Right-breast mammogram, medio-lateral oblique. Patient age 78.
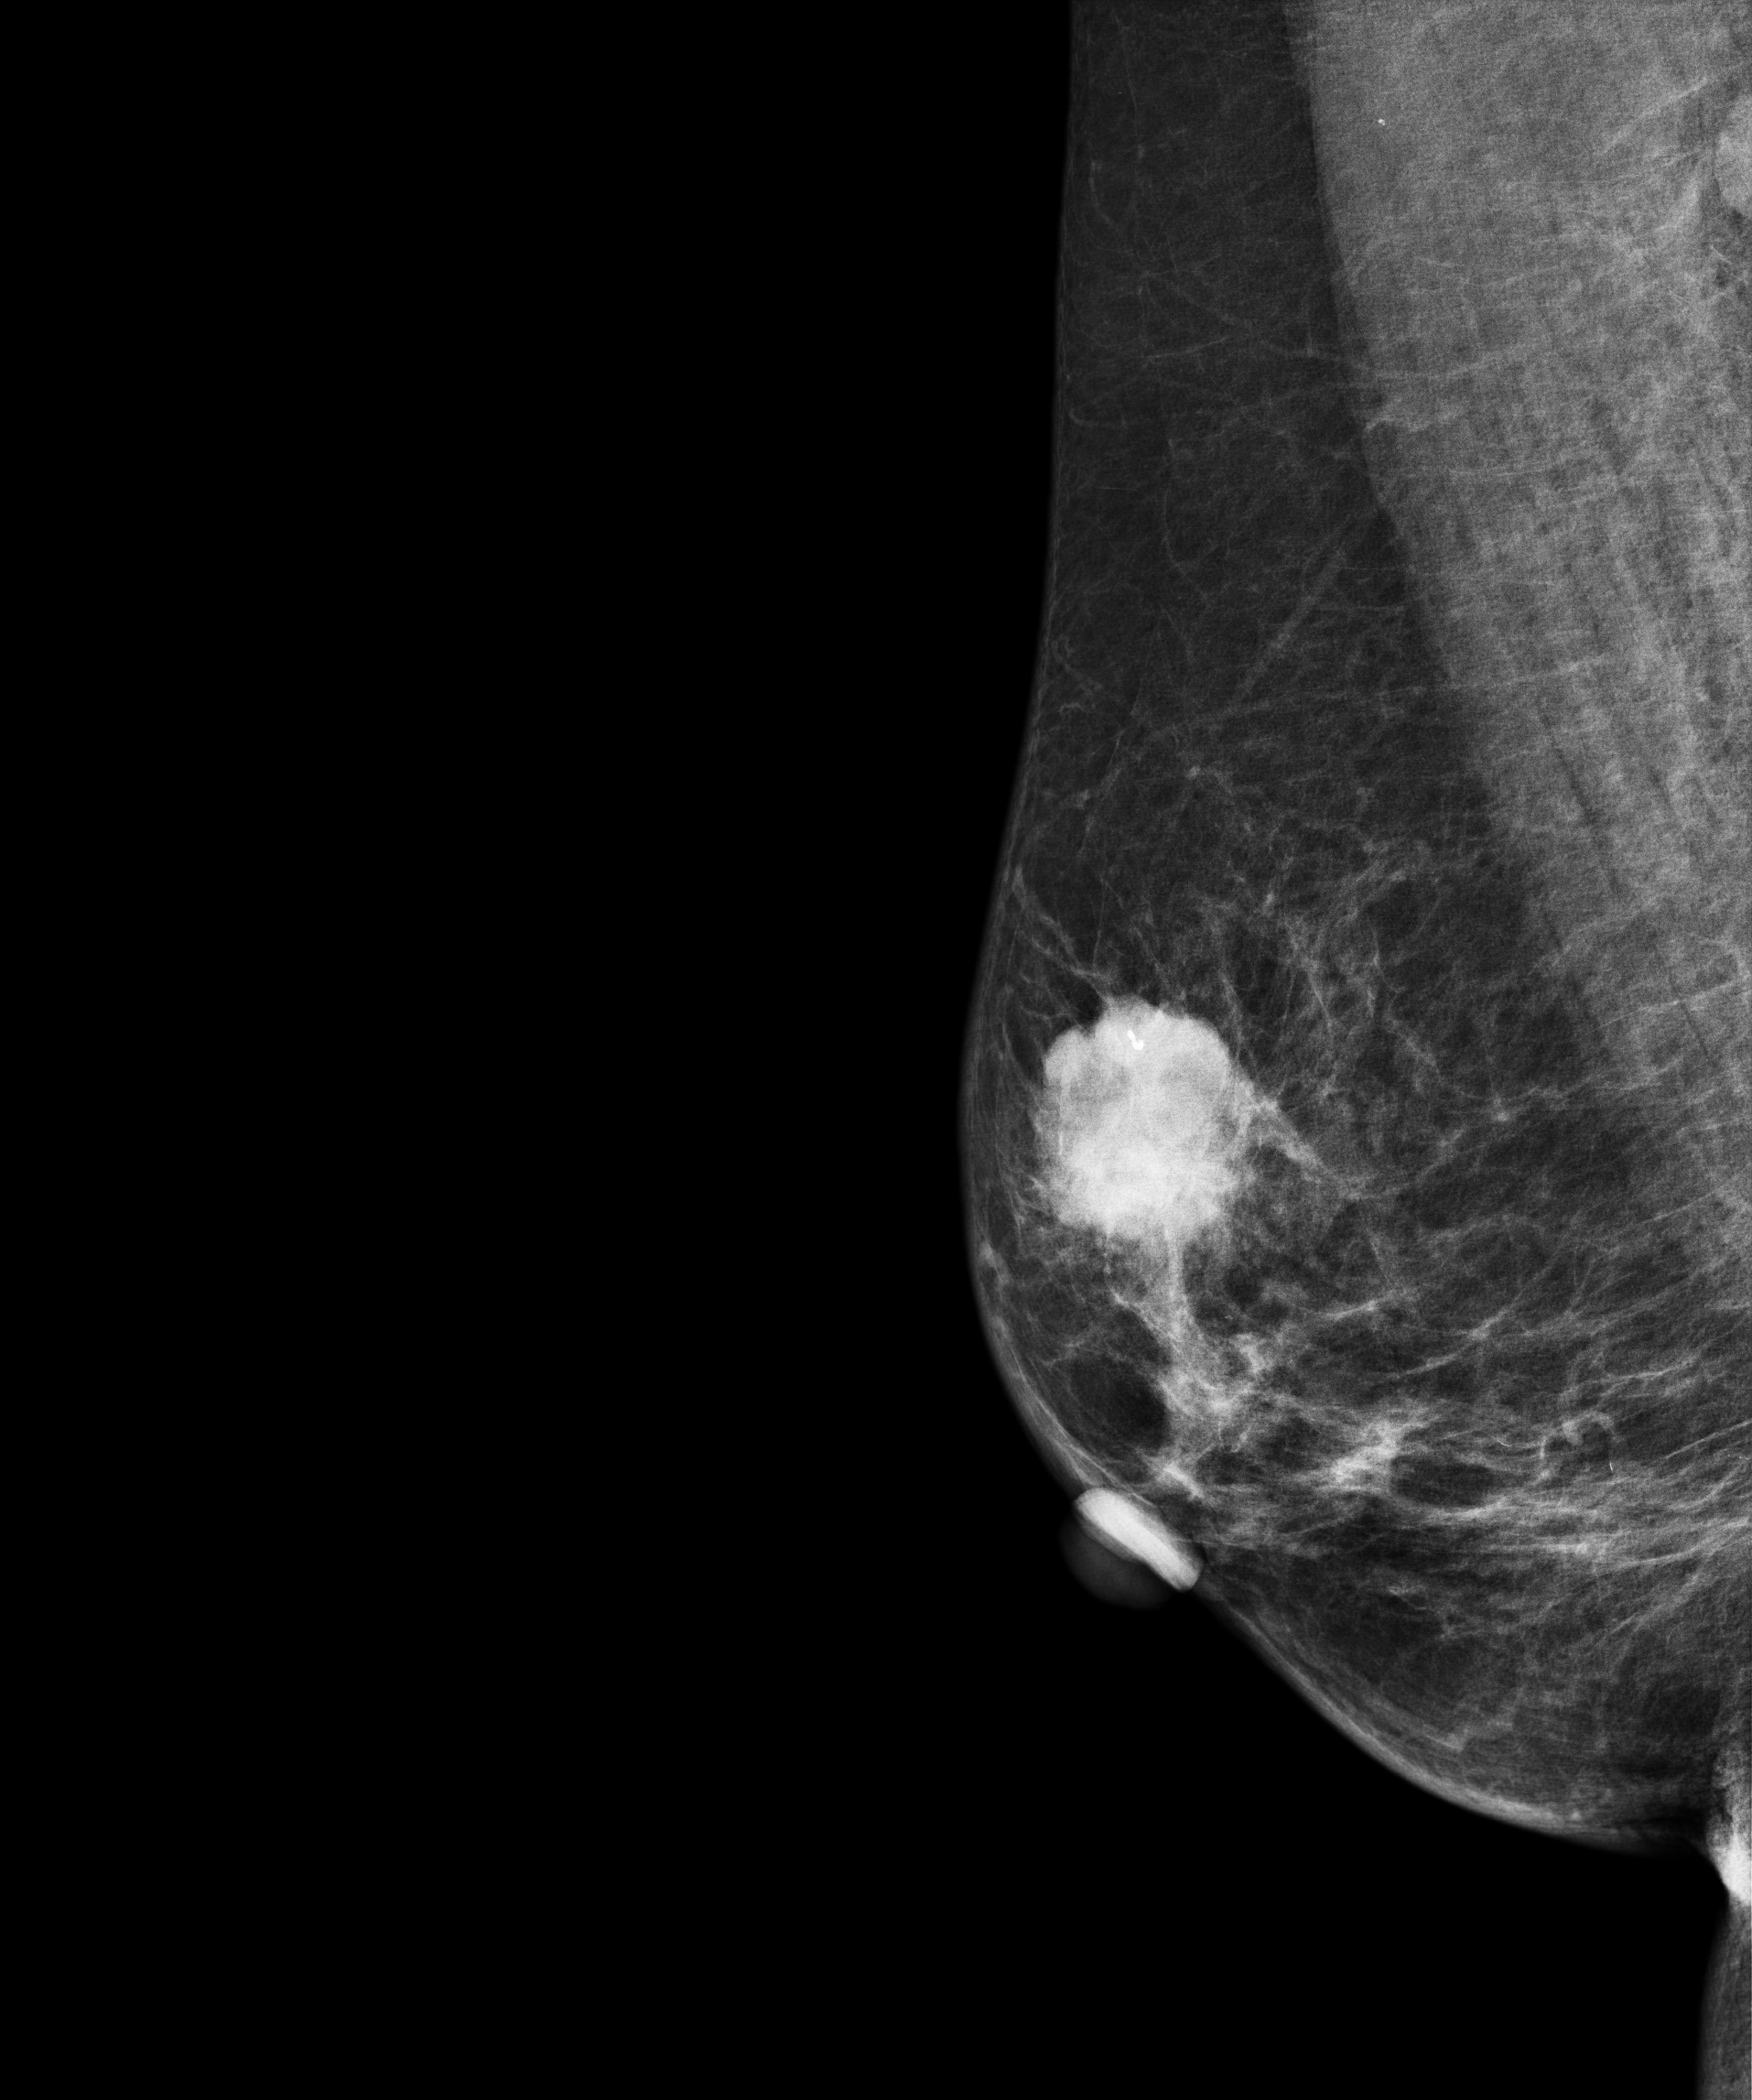
This breast has a mass and calcifications, histologically confirmed malignant.